Mammogram — left medio-lateral oblique. 41 y/o patient.
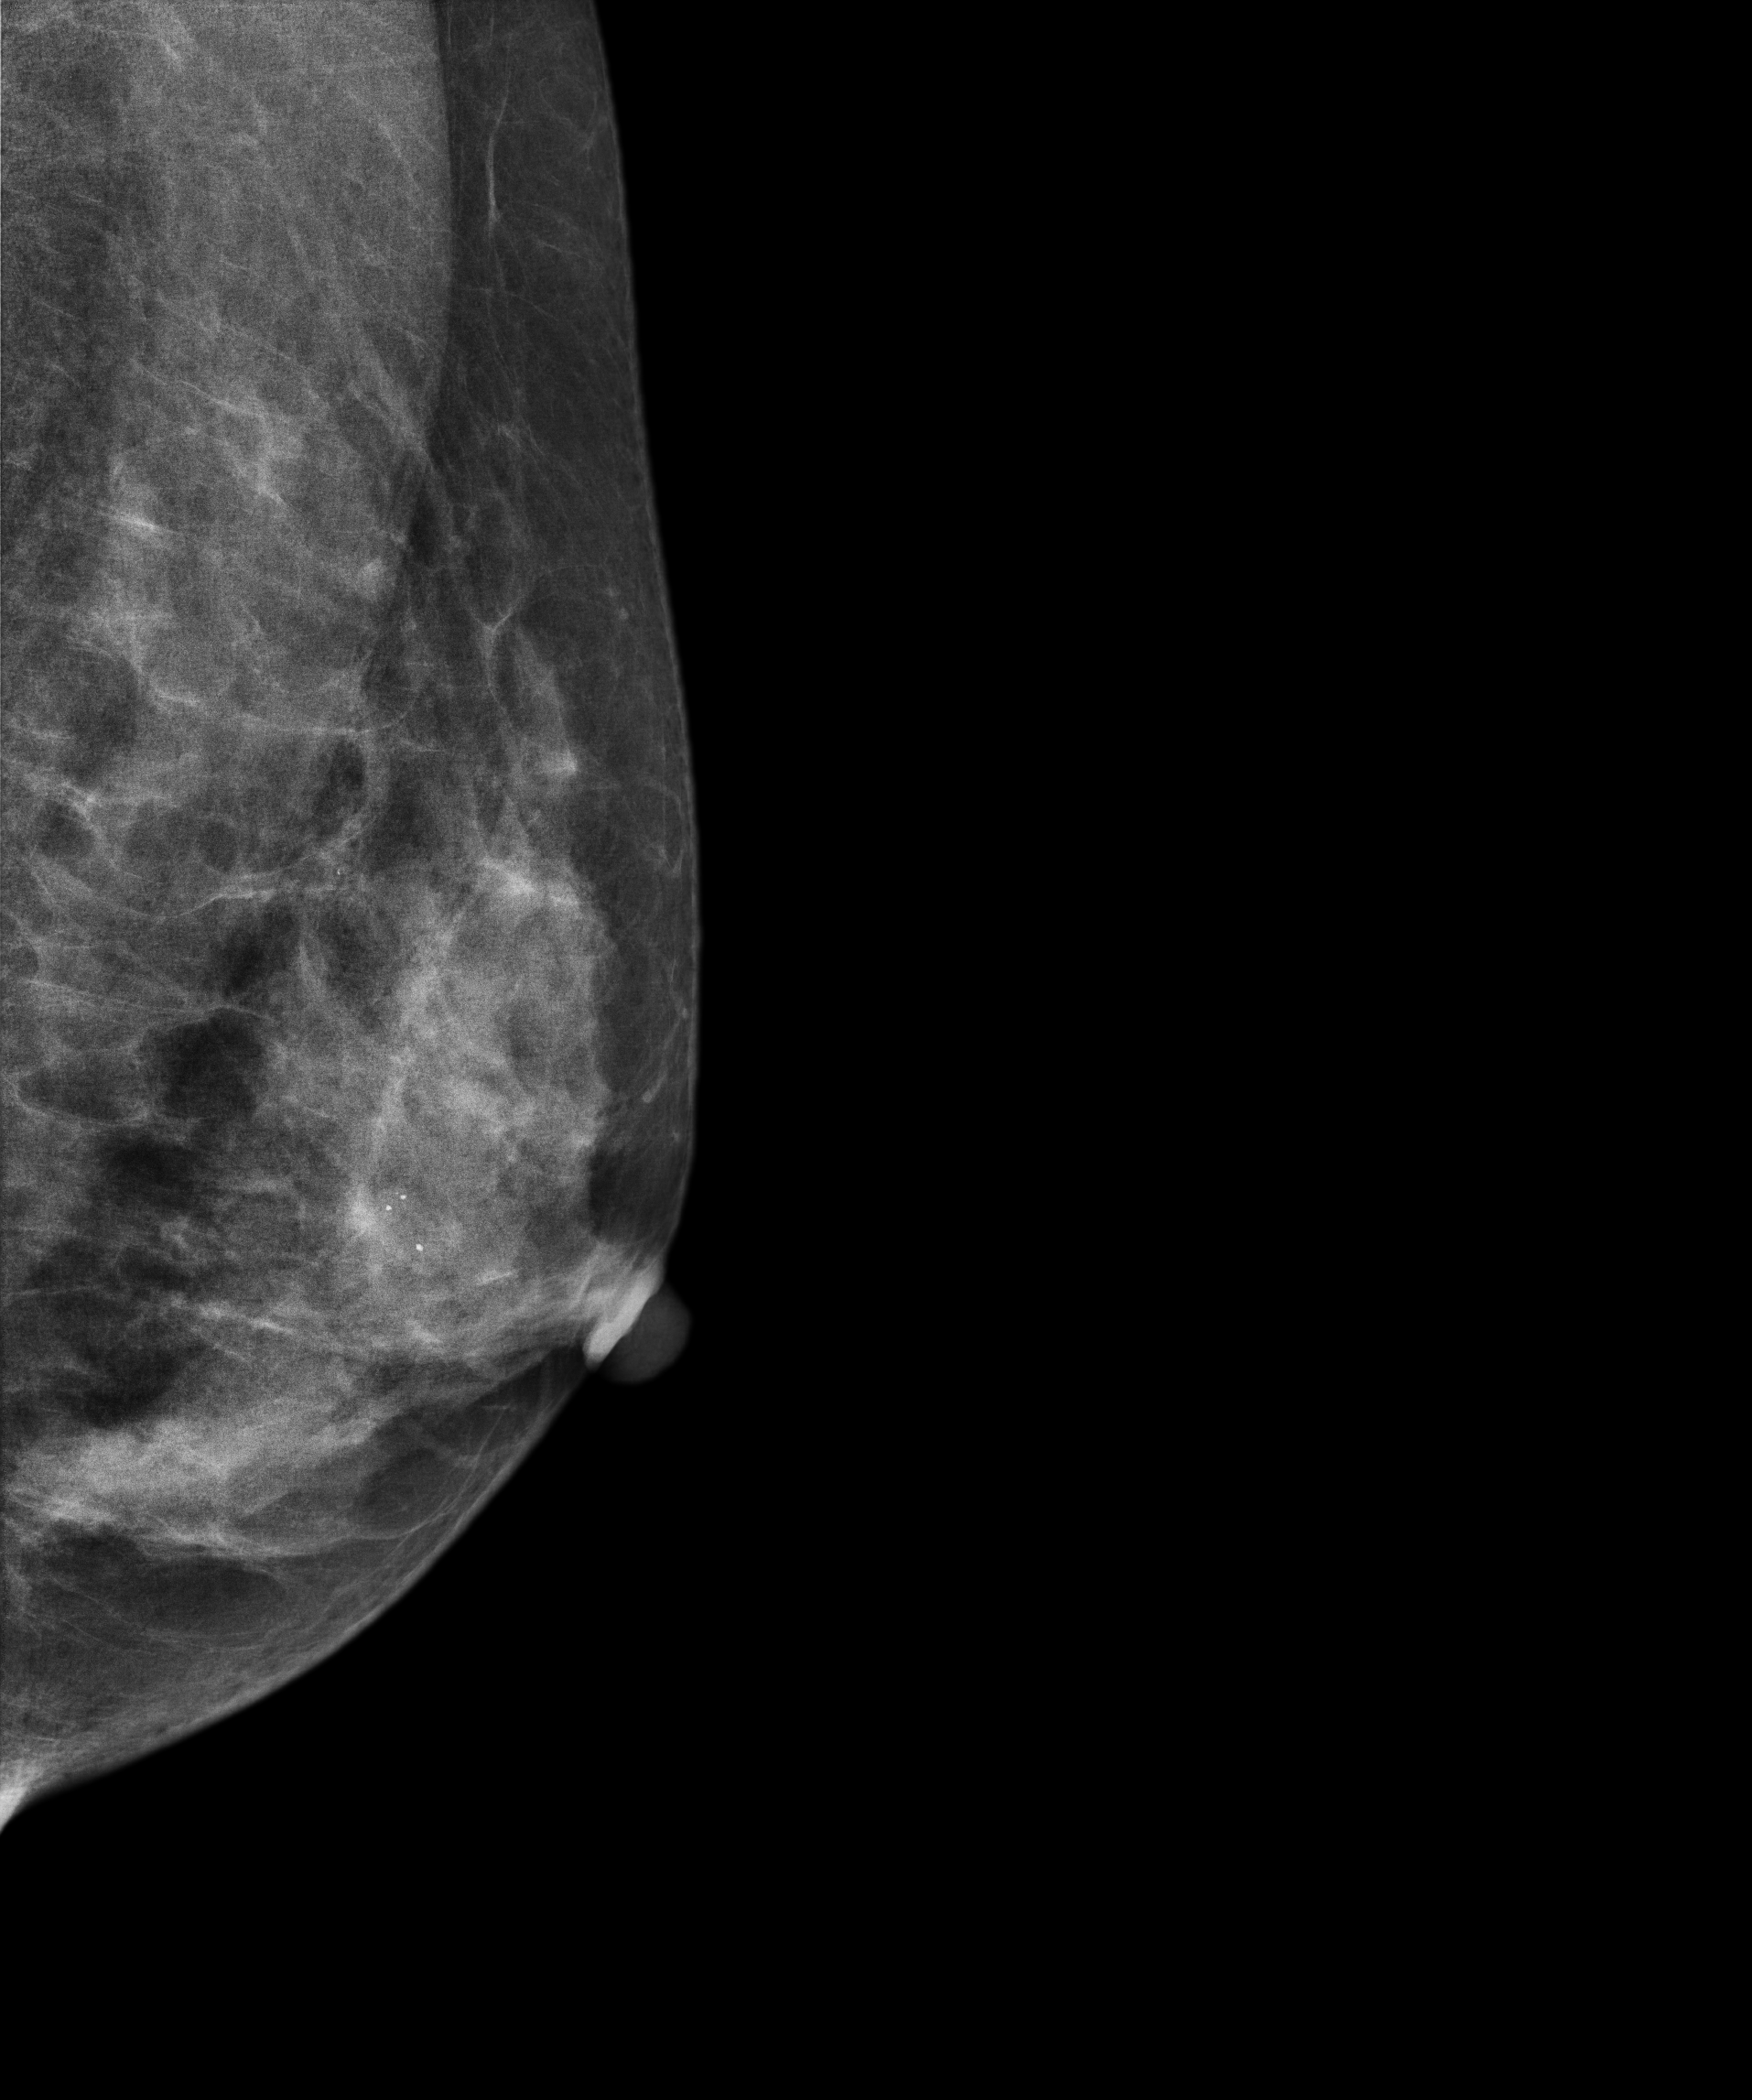
This breast has calcifications, biopsy-proven benign.